Left-breast mammogram, CC. Patient age 52.
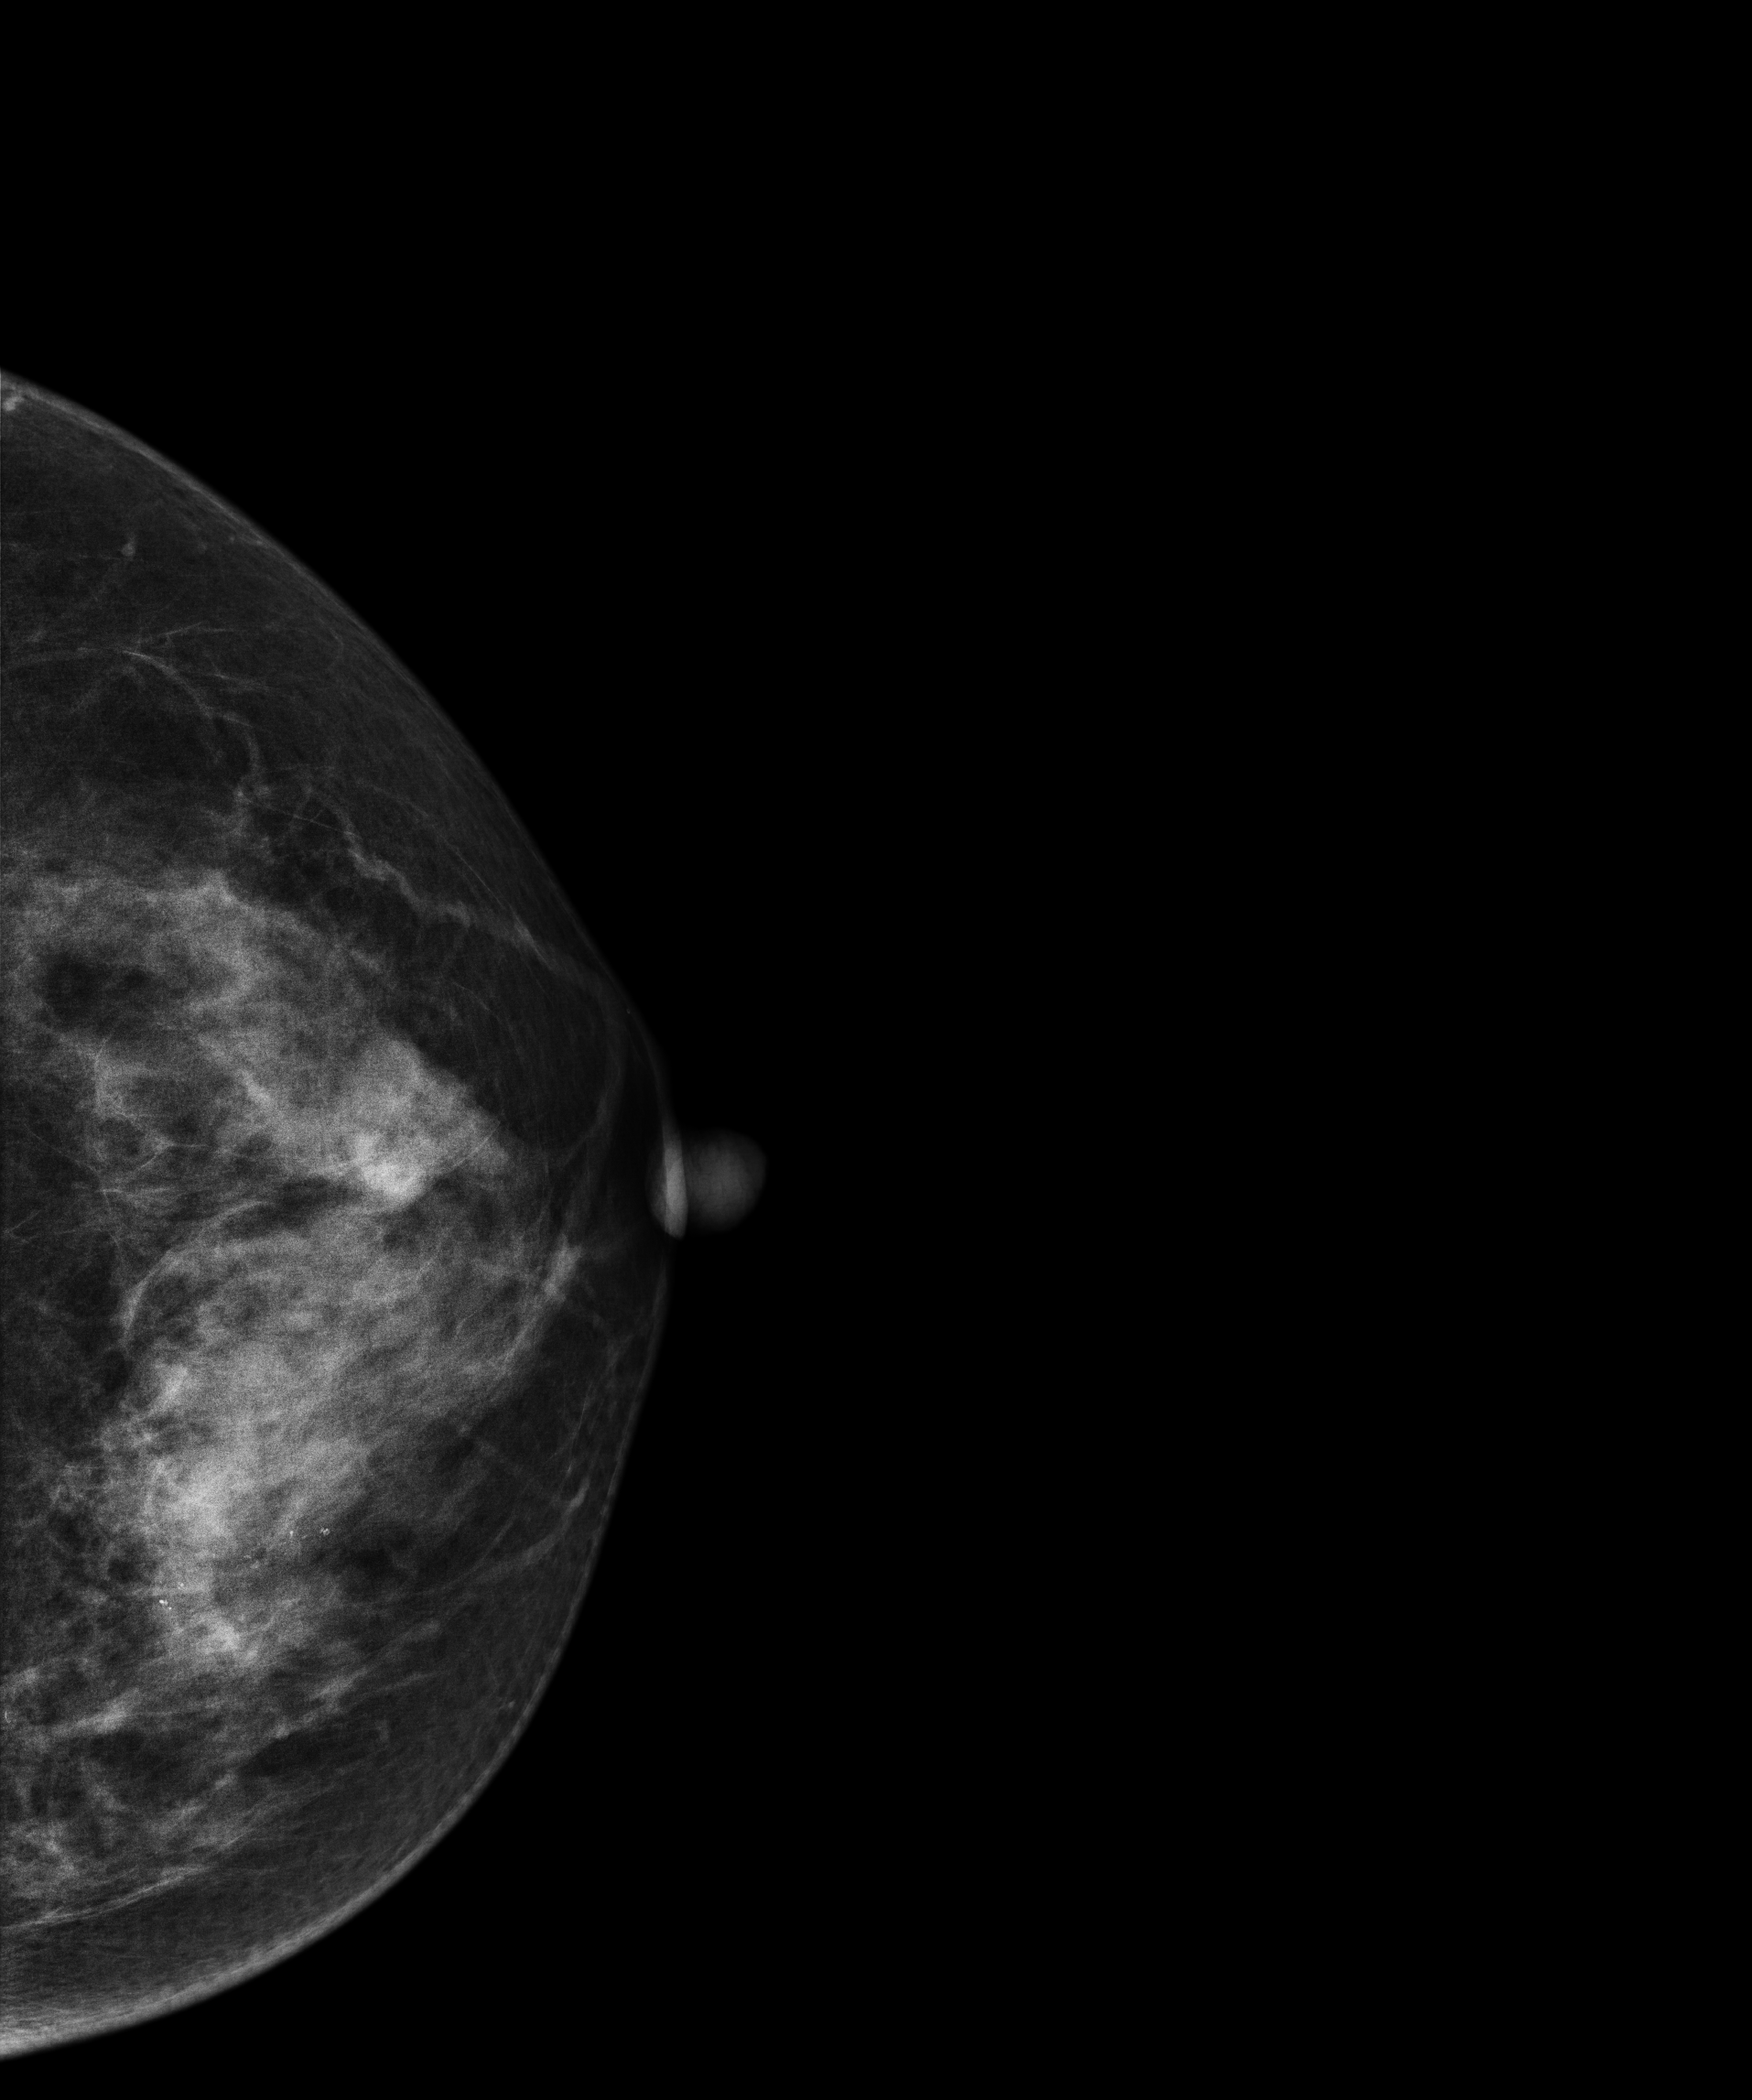
This breast has a mass and calcifications, biopsy-confirmed malignant.